Digital mammography. Left breast, CC projection. 46 y/o patient.
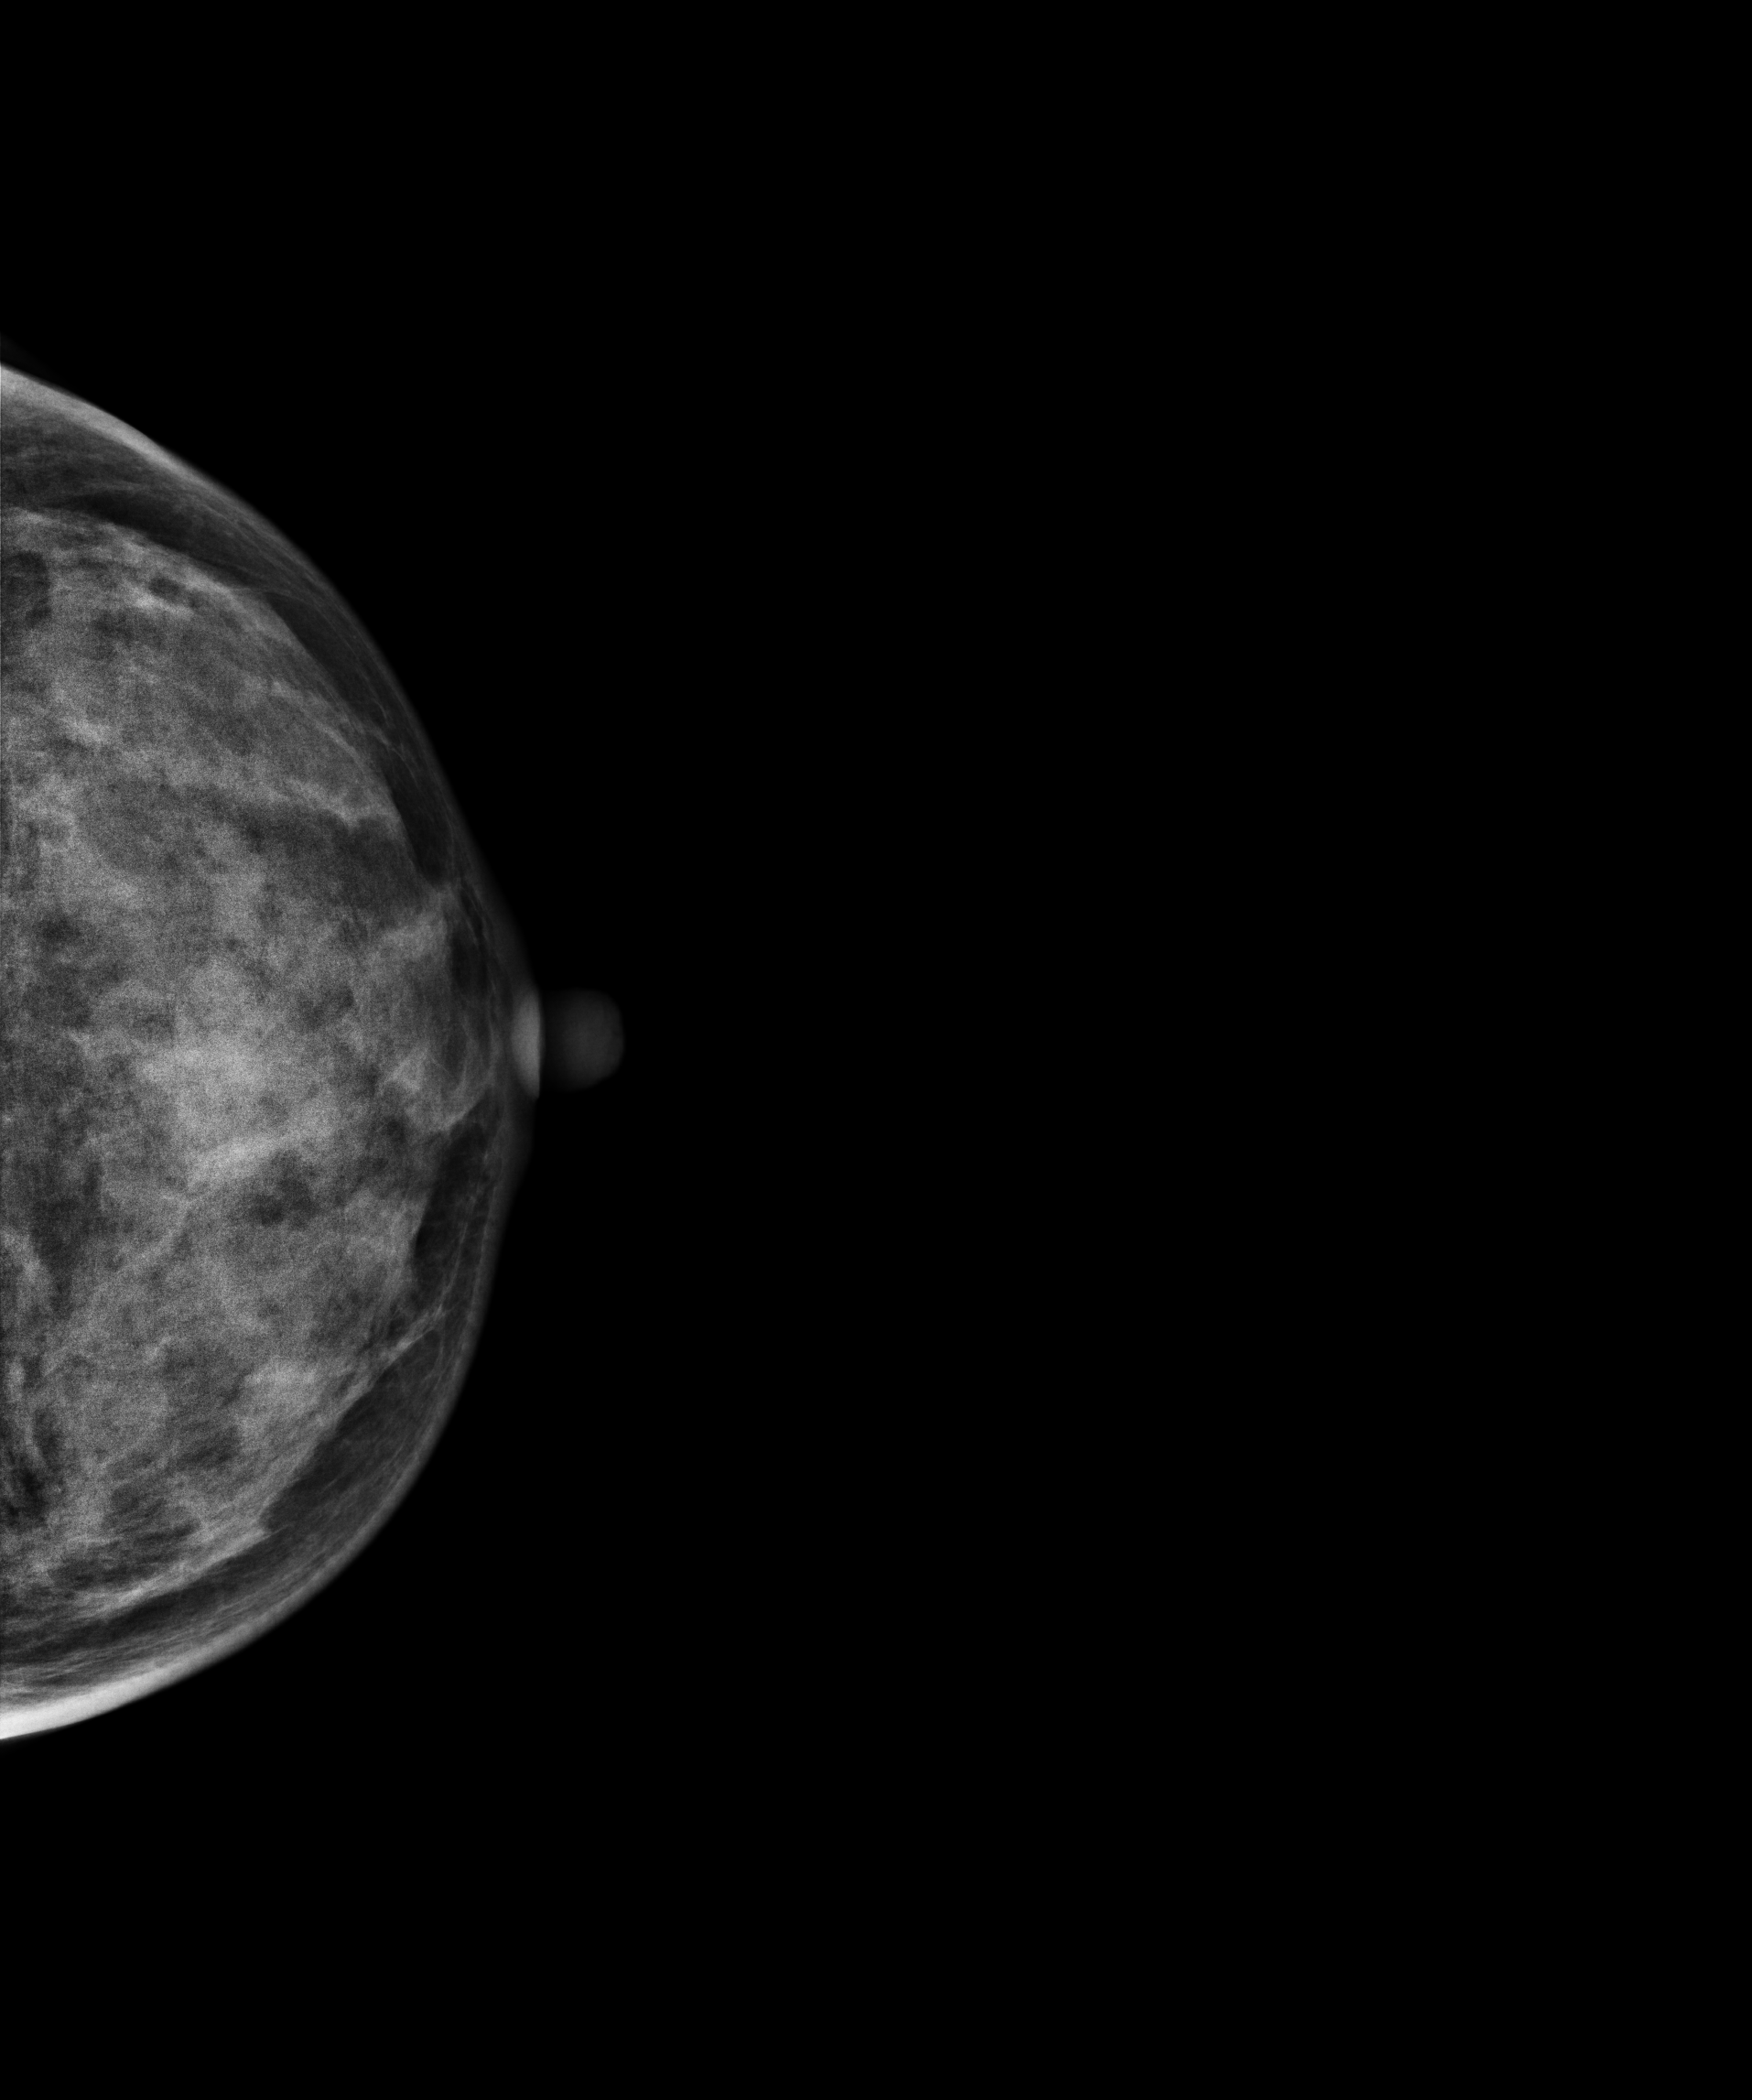
This breast has a mass, pathology-confirmed malignant. Molecular subtype: HER2-enriched.